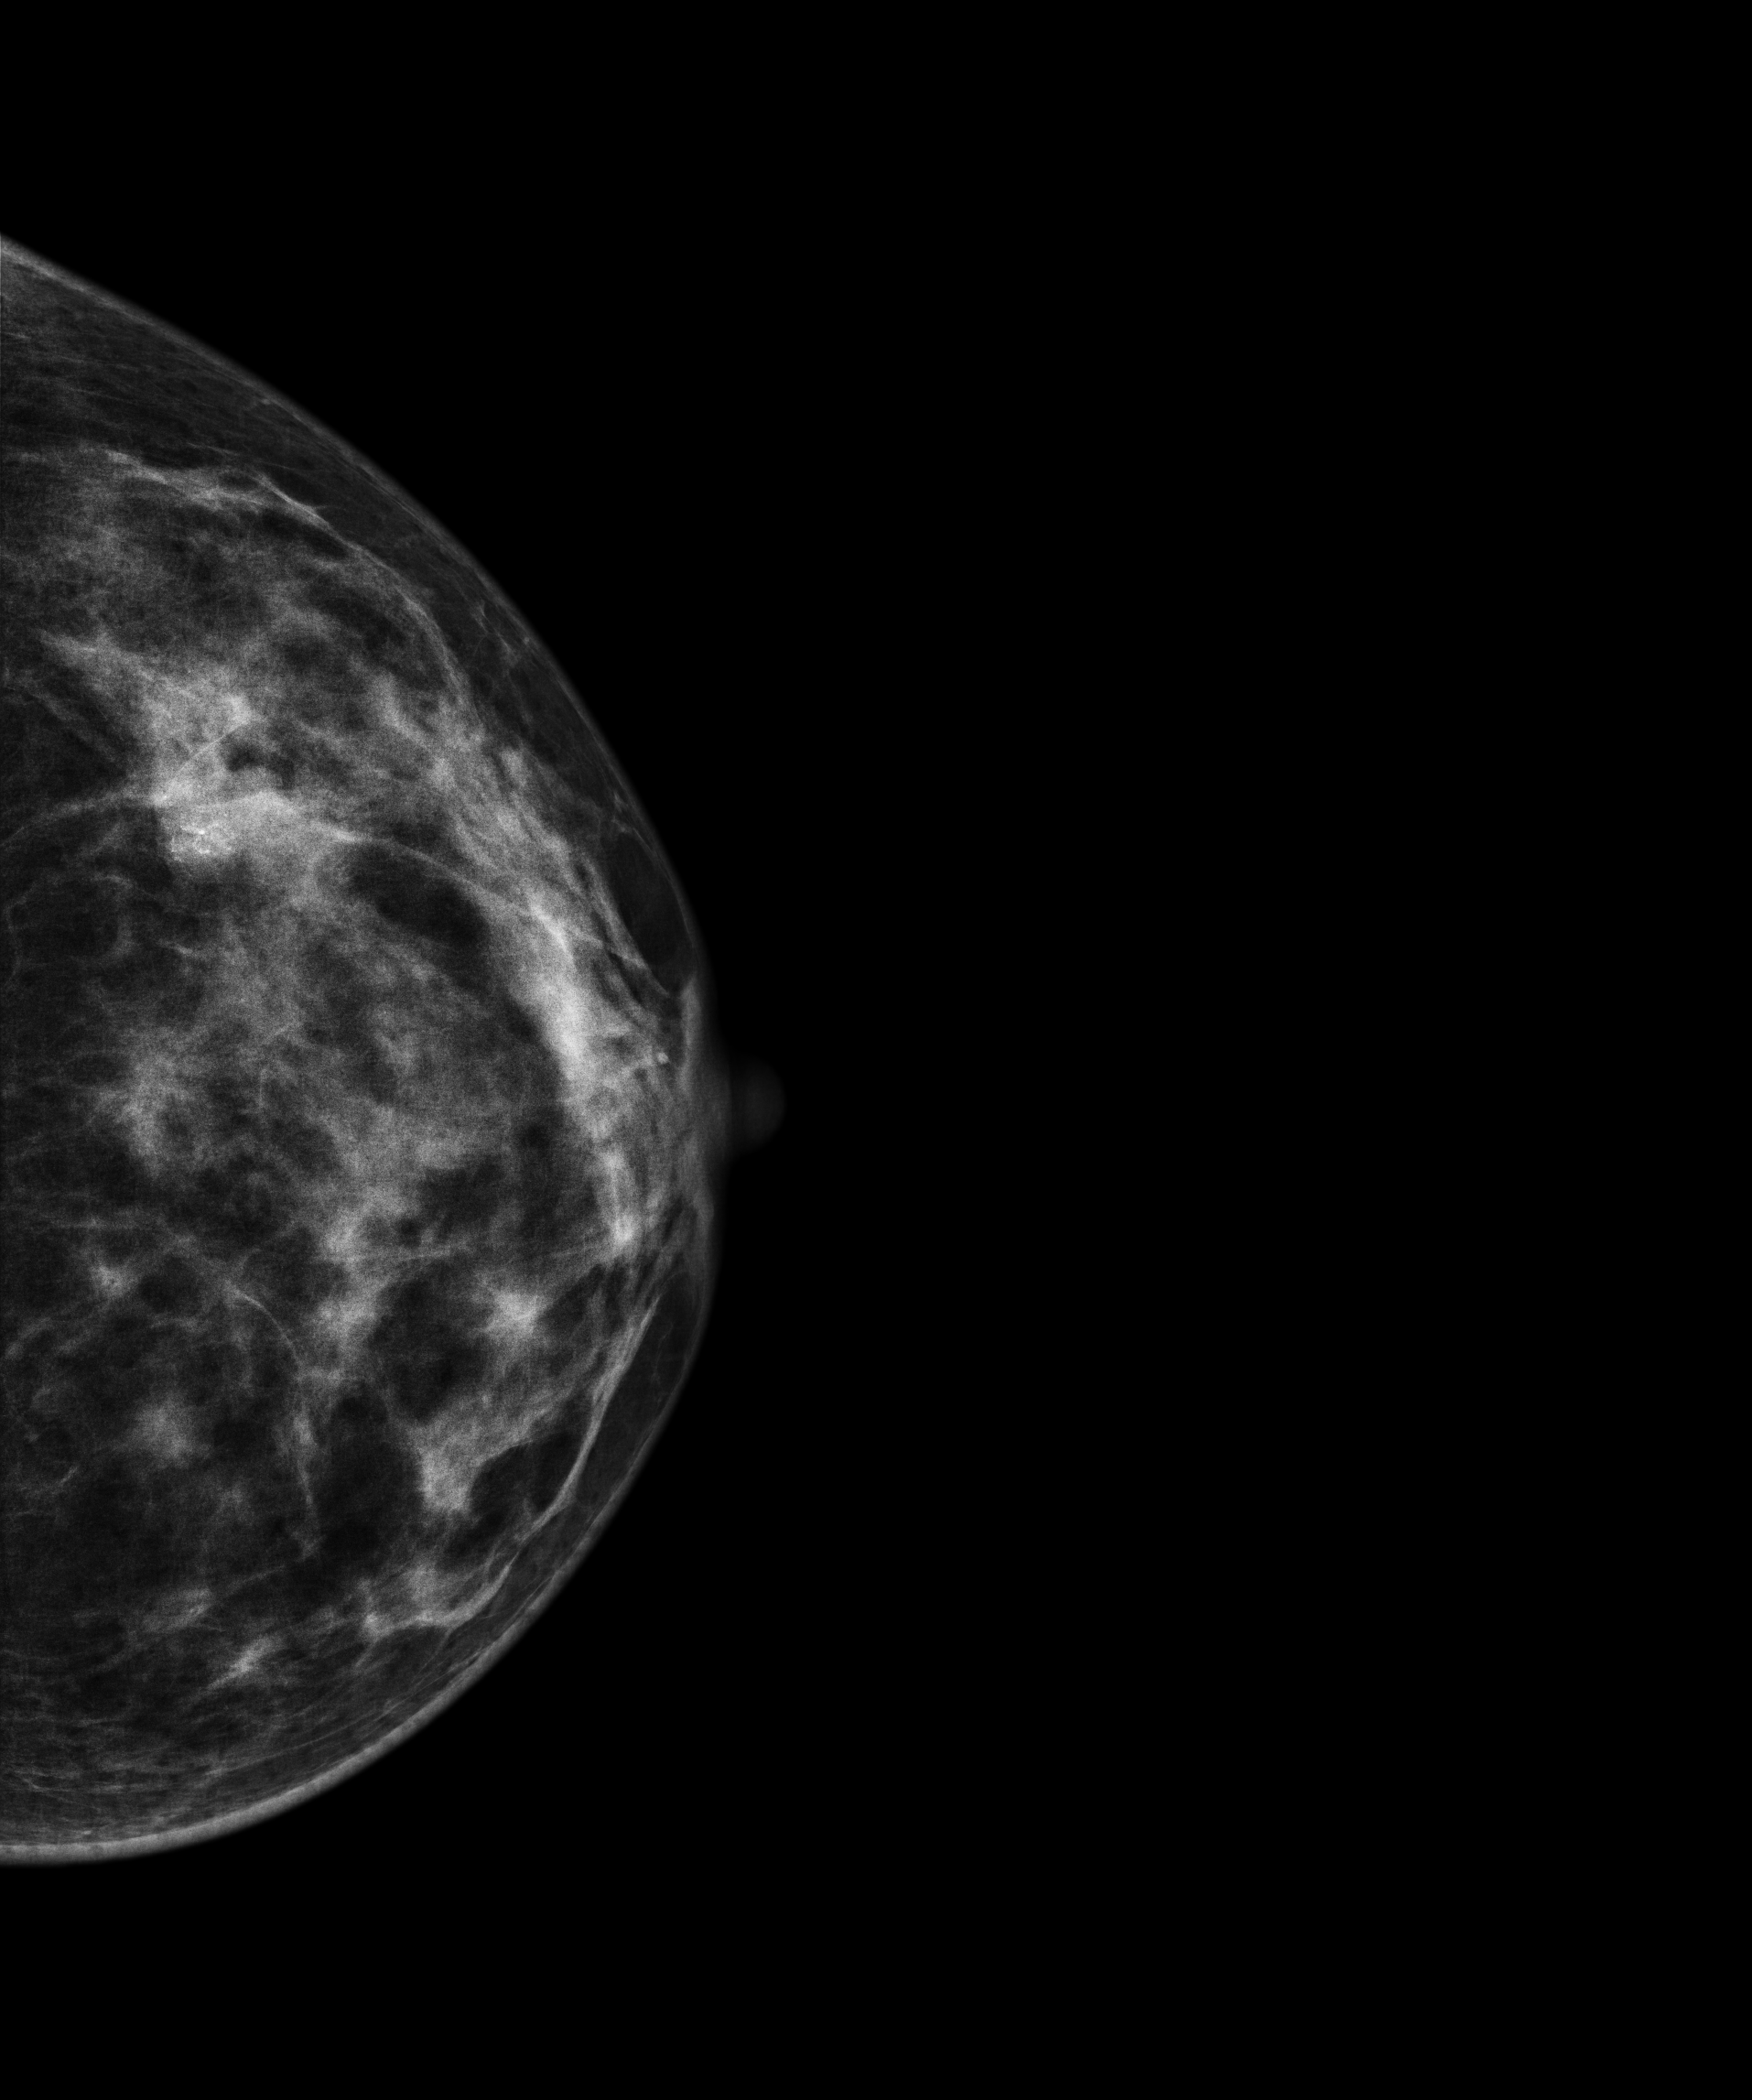
Mammogram — left CC. Patient age 27.
This breast has a mass, histologically confirmed malignant.